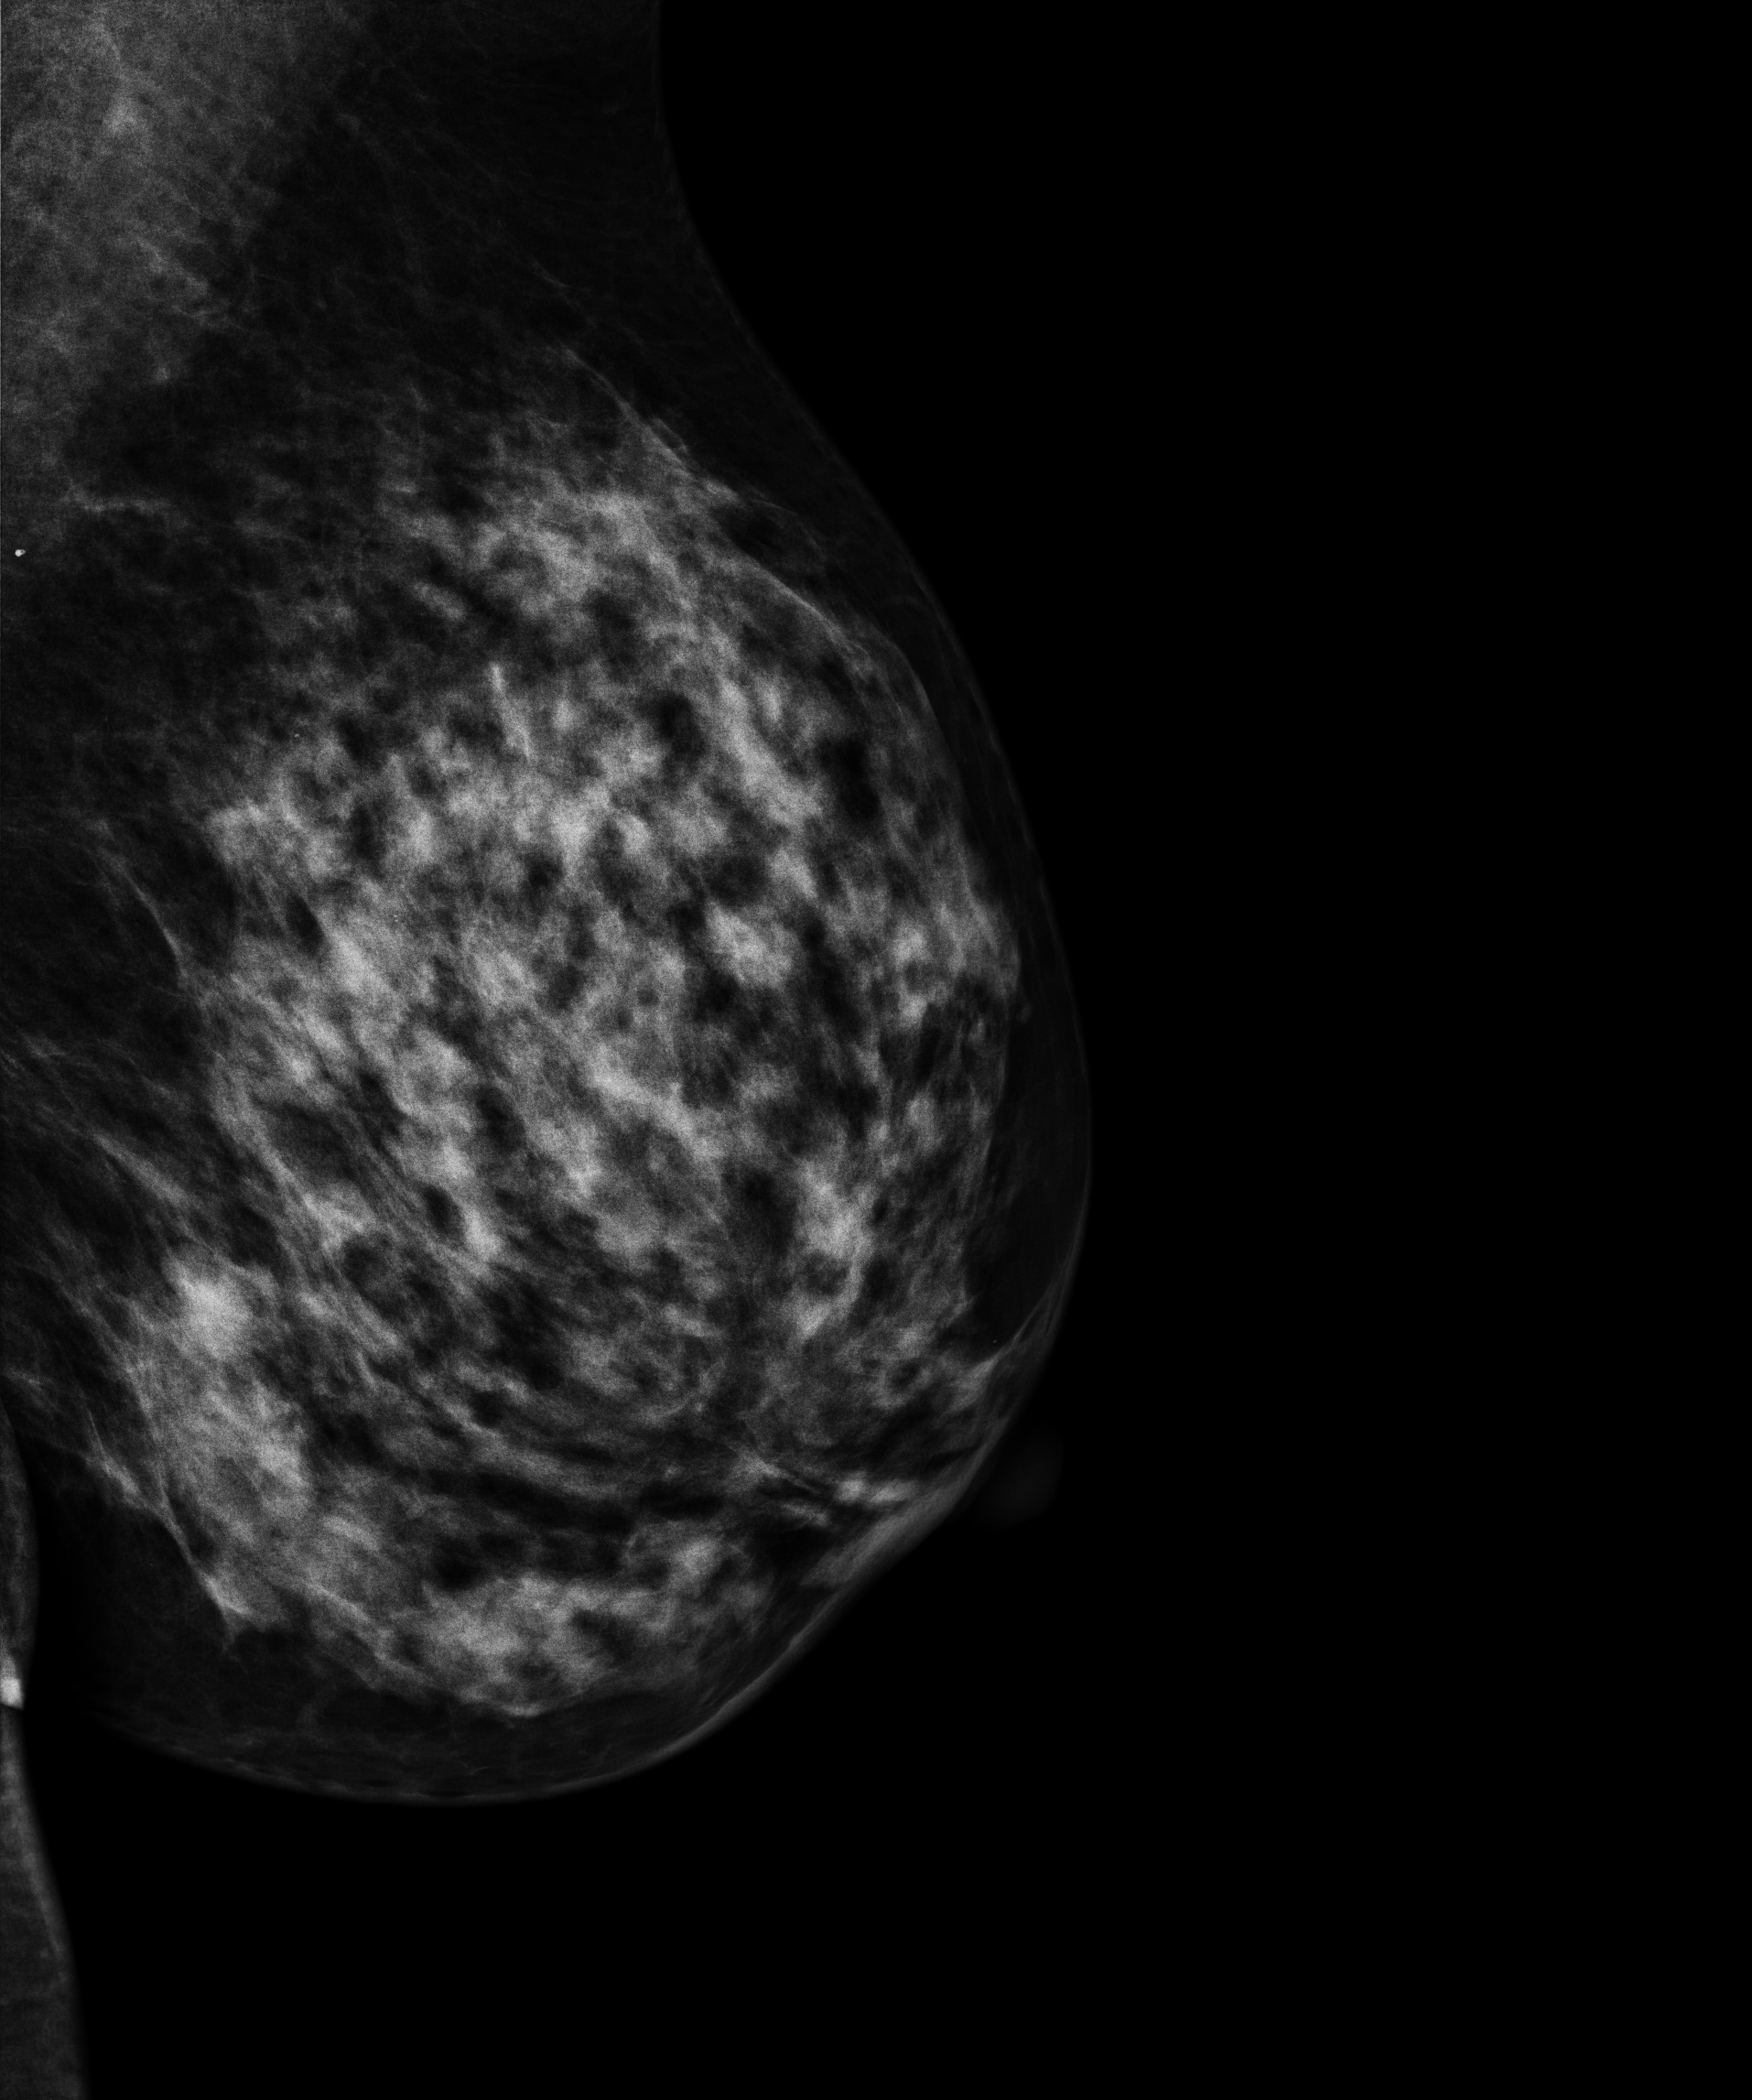
Digital mammography. Left breast, MLO projection. 49 y/o patient.
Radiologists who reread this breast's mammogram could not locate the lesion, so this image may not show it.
This breast has calcifications, pathology-confirmed benign.